CC mammogram of the left breast. Patient age 51.
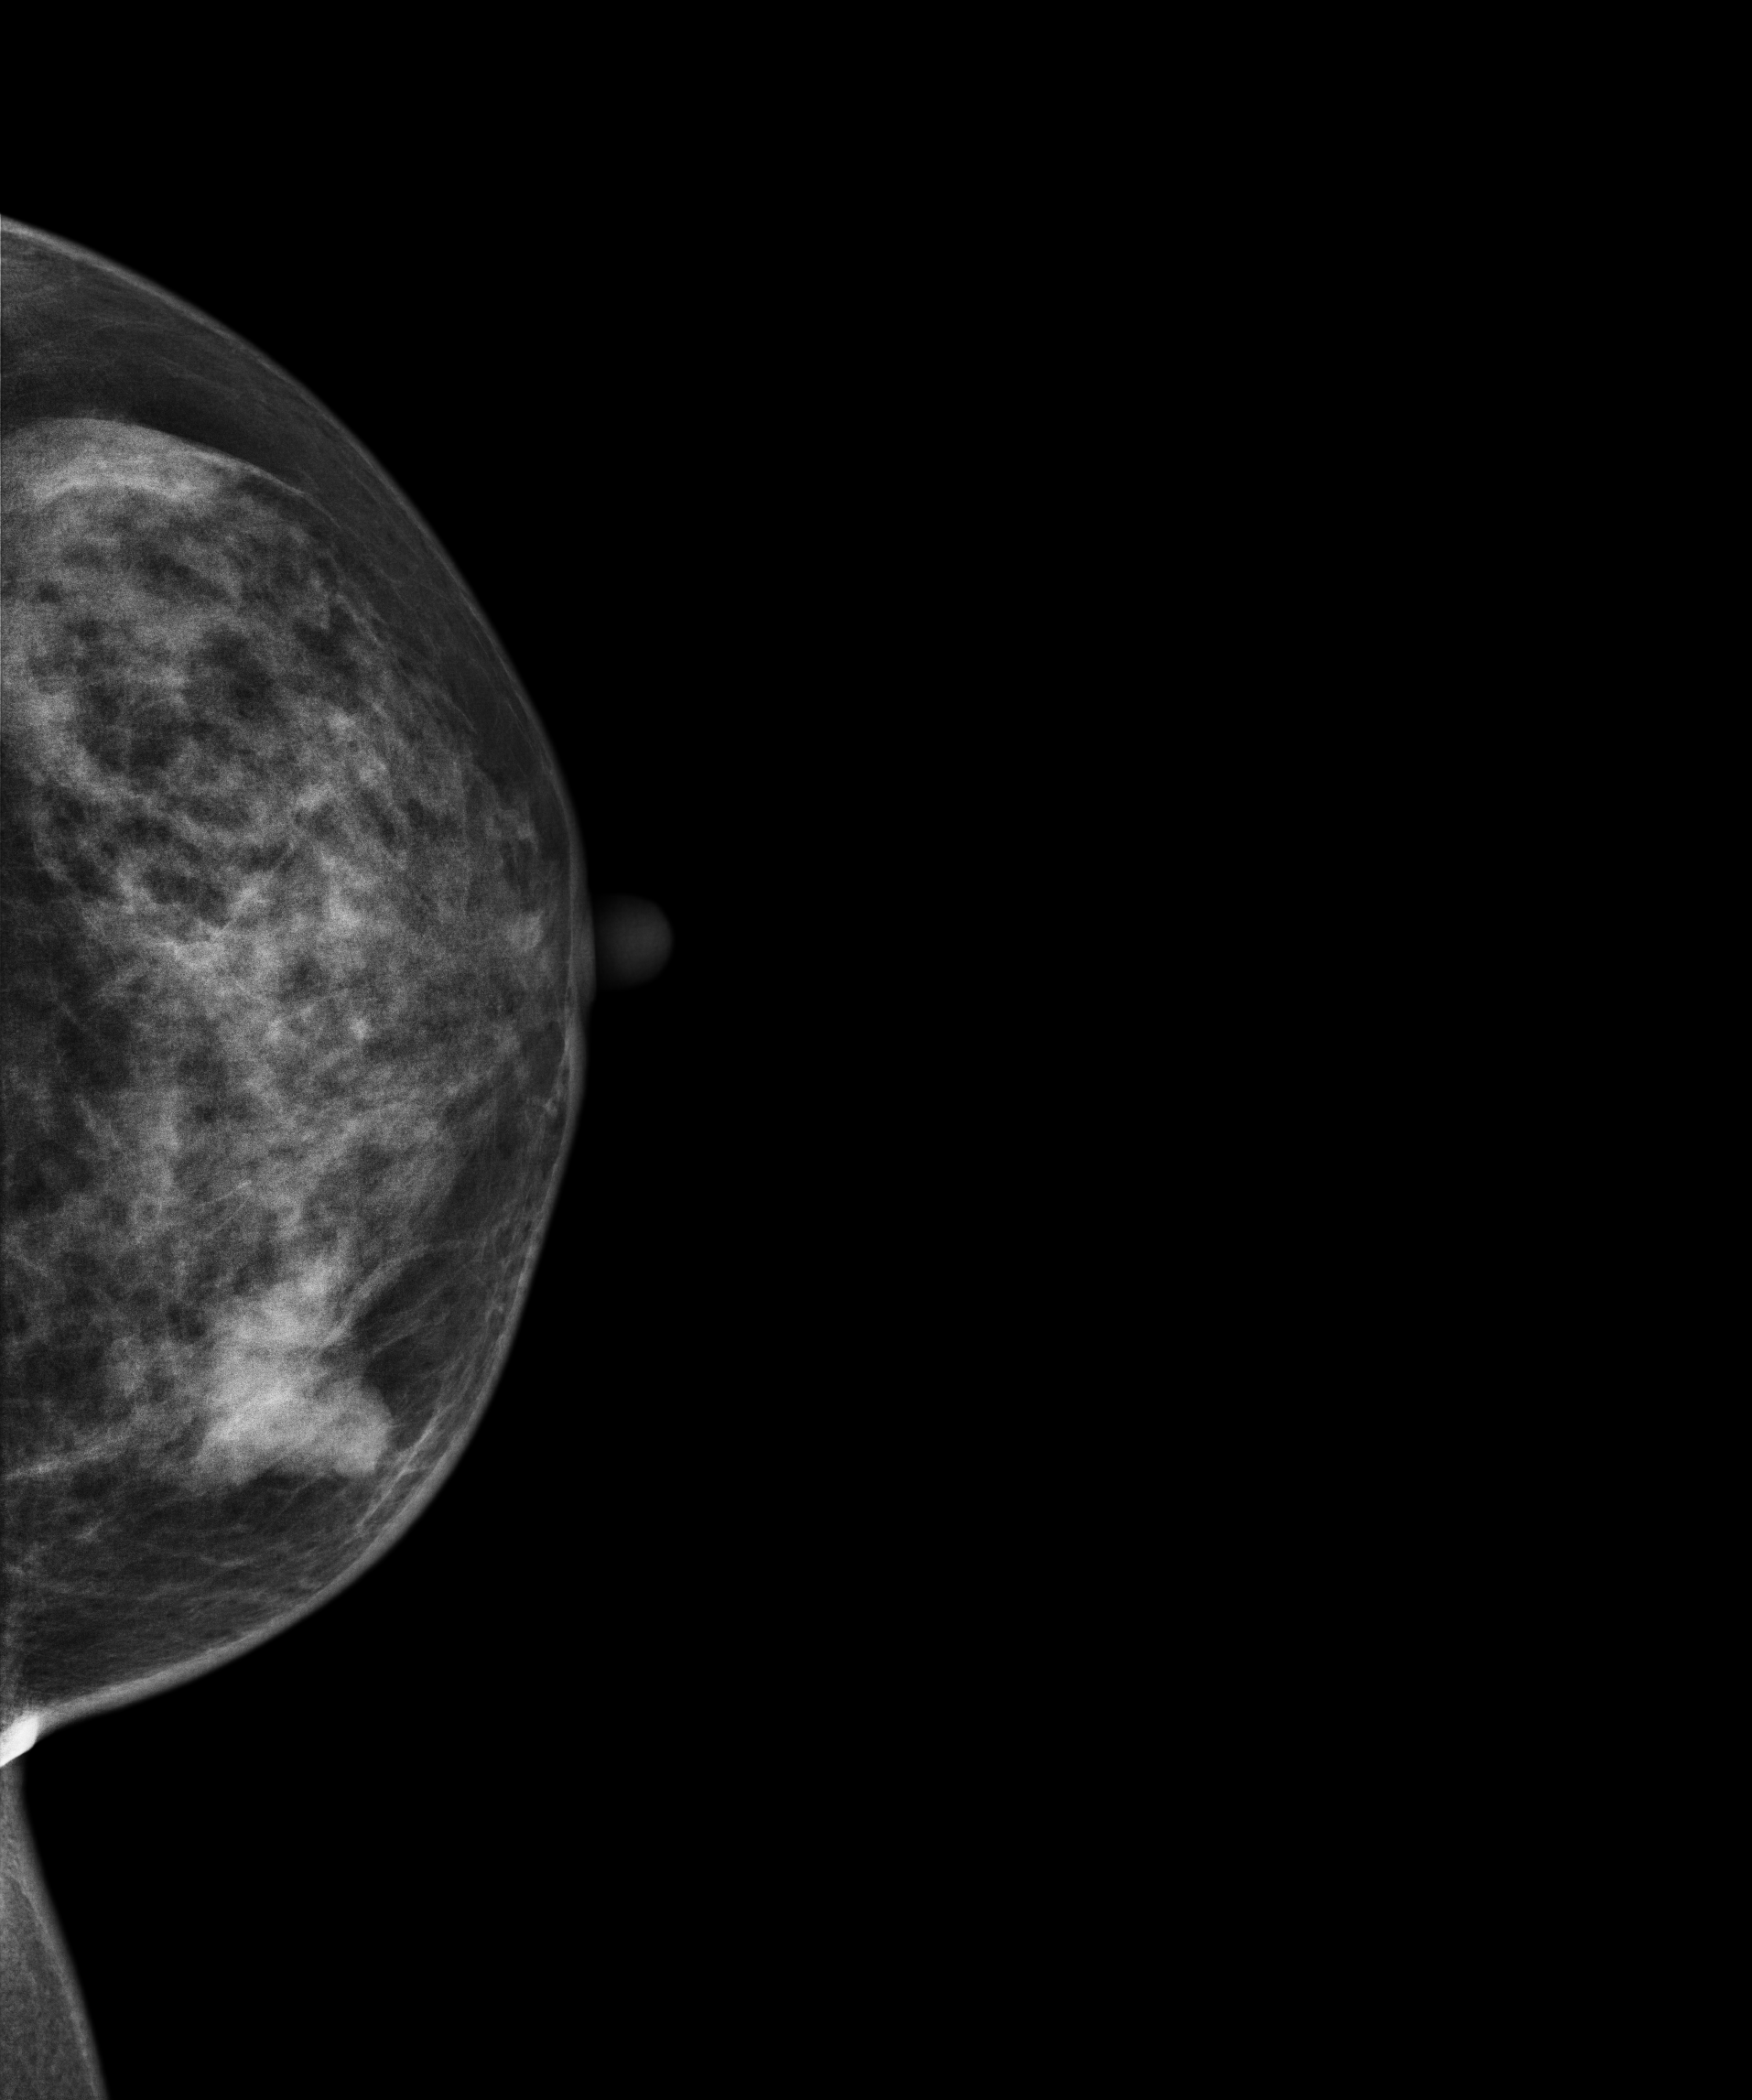
This breast has a mass, pathology-confirmed malignant. Molecular subtype: luminal B.